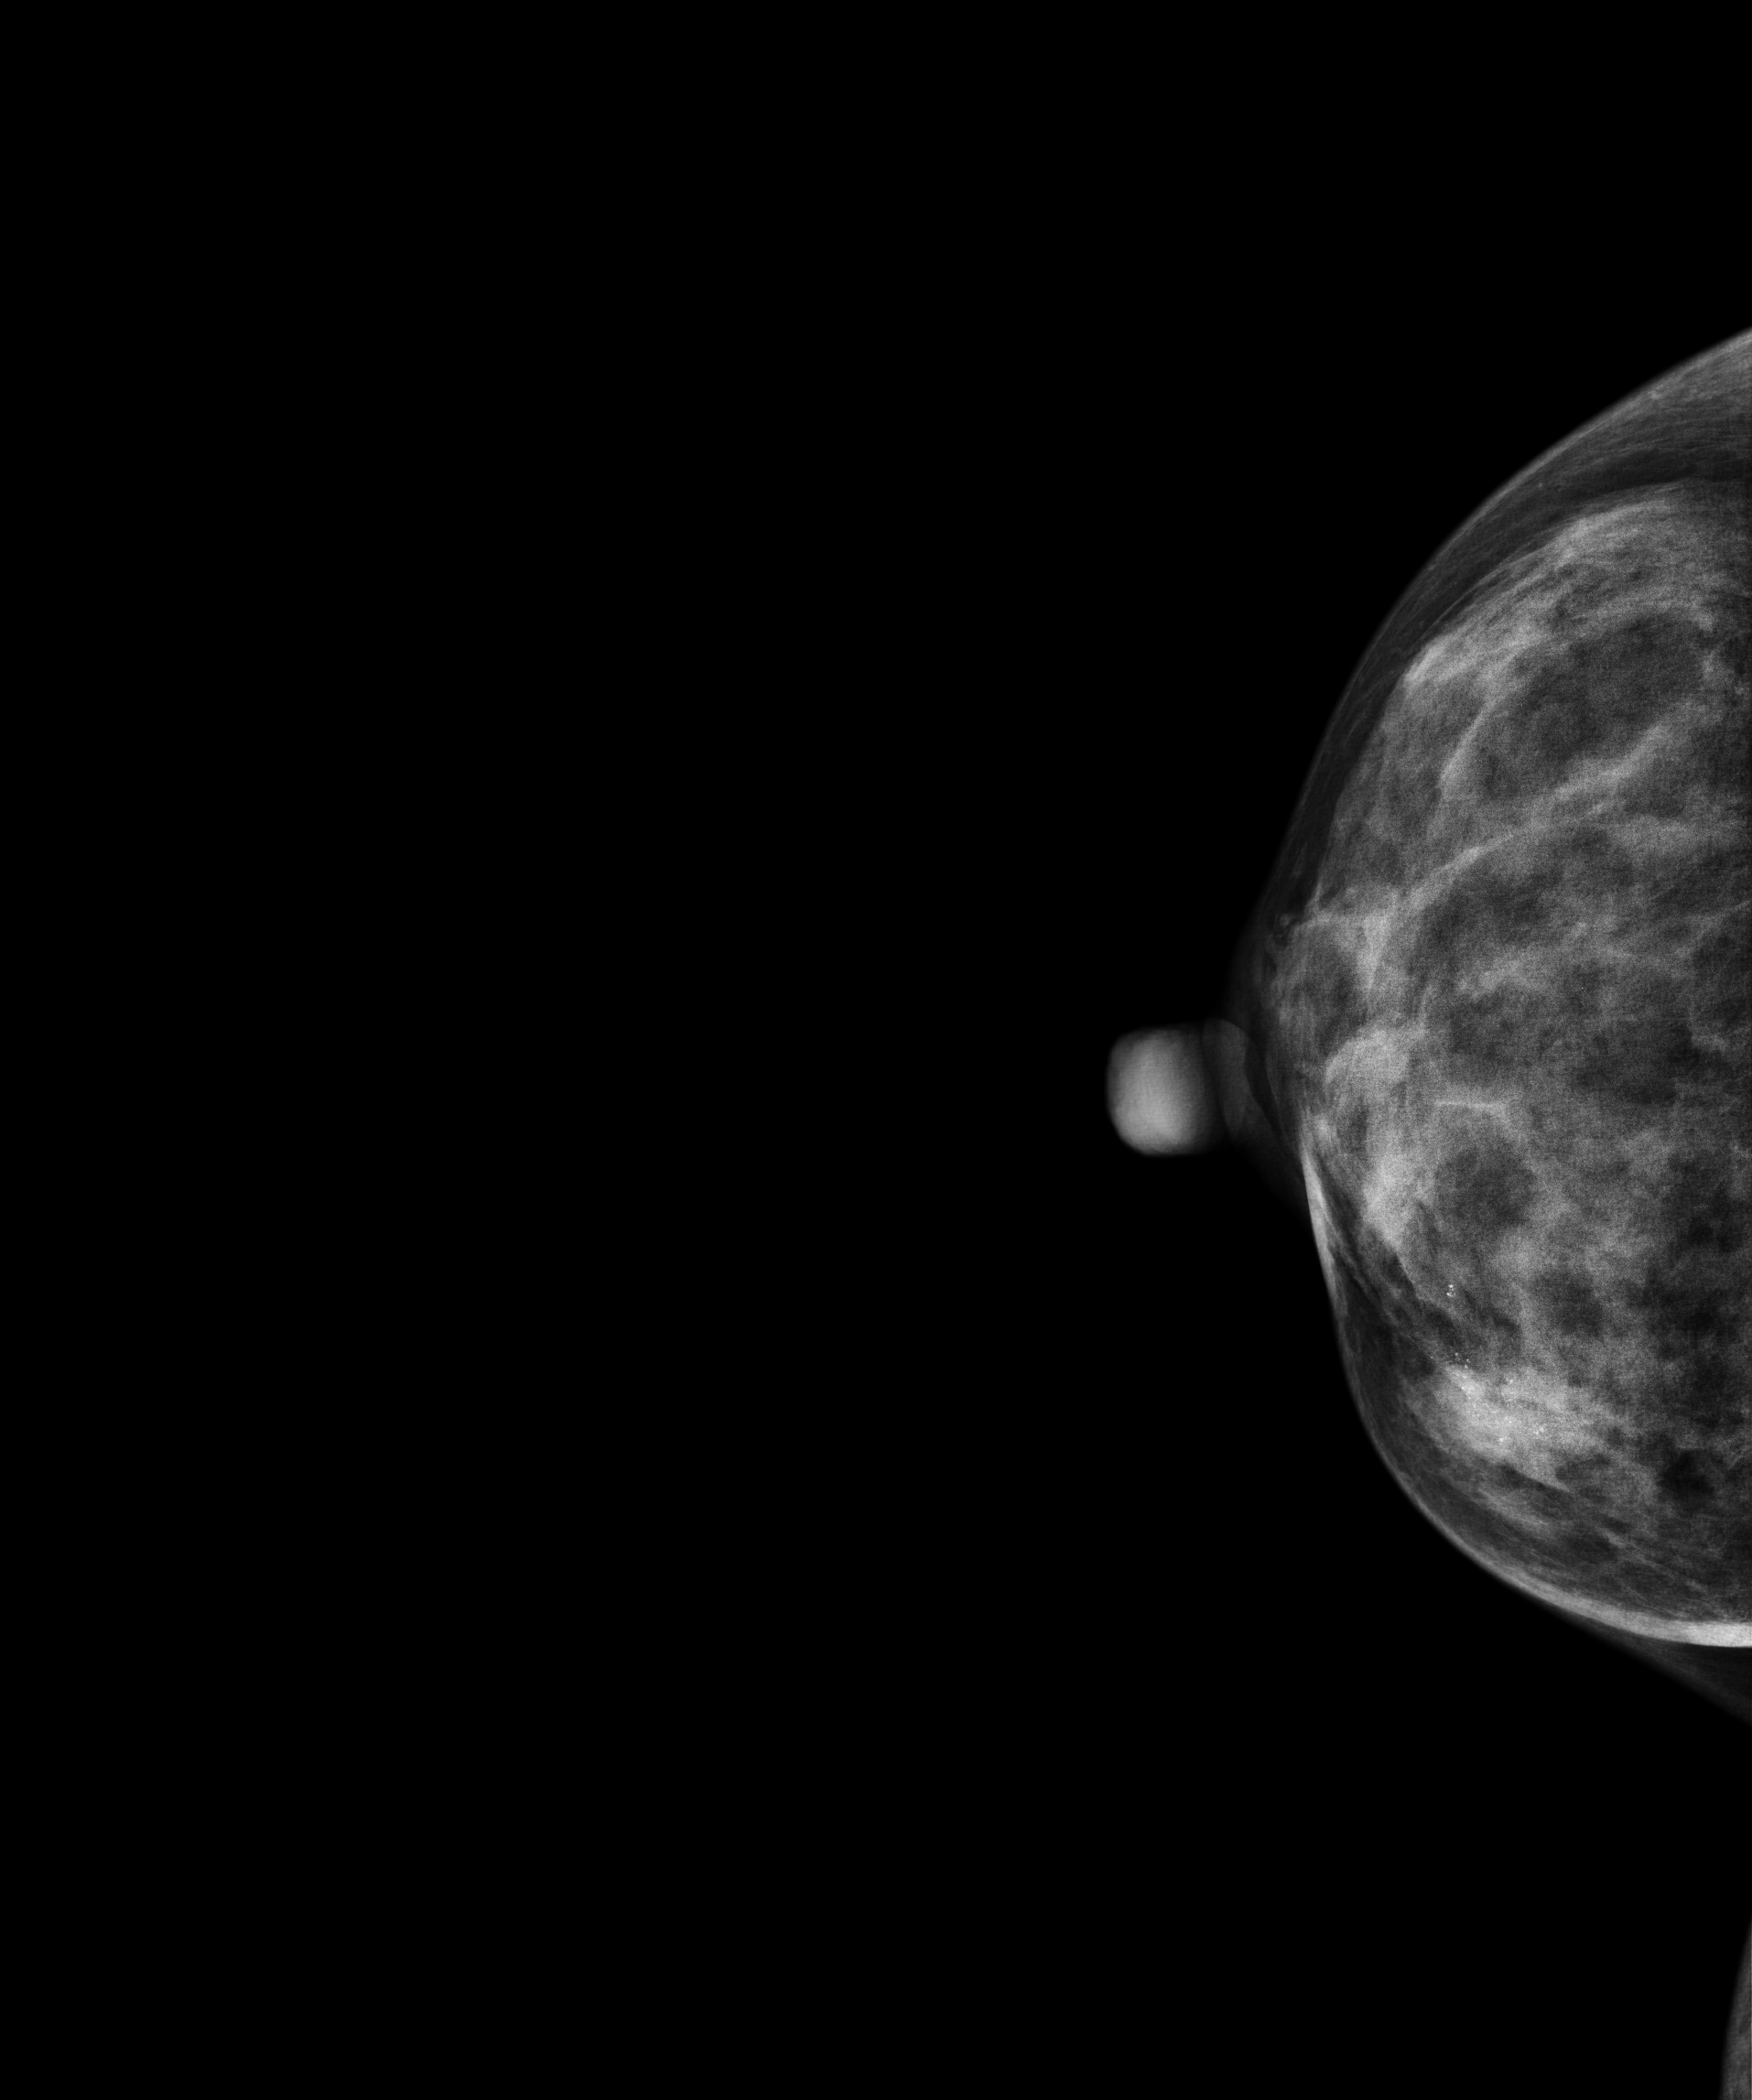
CC mammogram of the right breast. 49-year-old patient.
This breast has a mass and calcifications, pathology-confirmed malignant. Molecular subtype: luminal B.